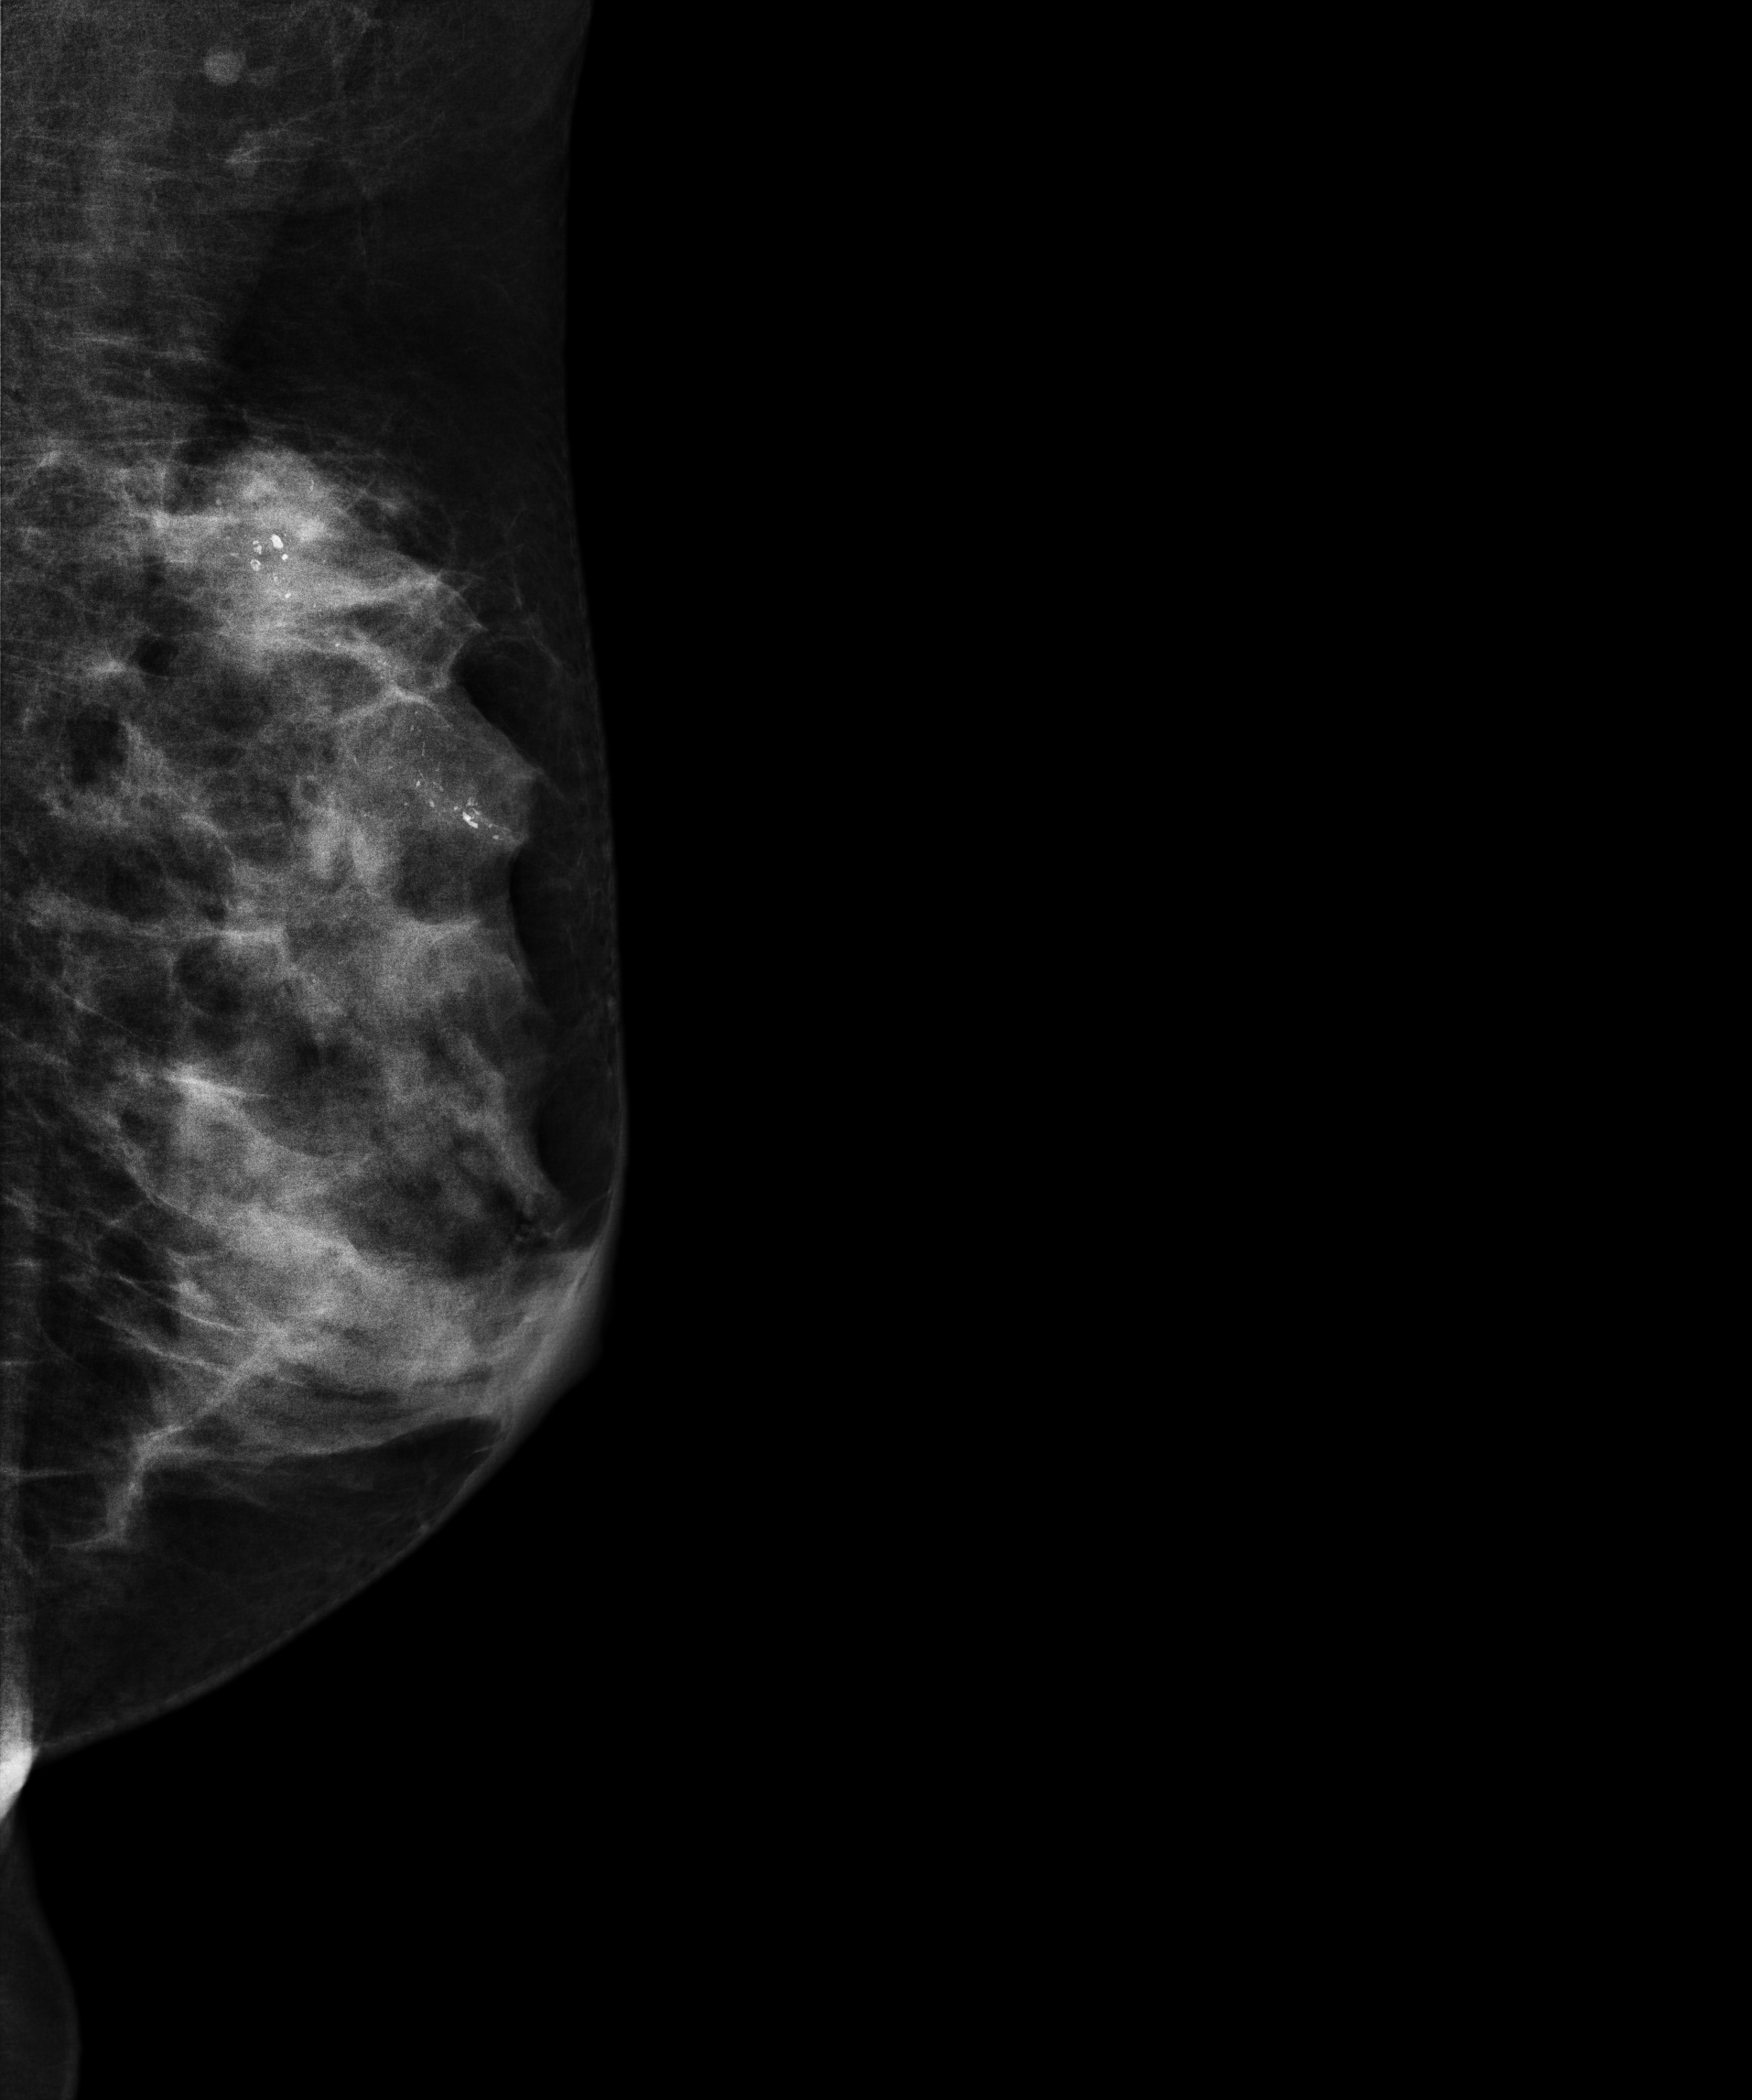
Digital mammography. Left breast, medio-lateral oblique projection. 53-year-old patient.
This breast has calcifications, biopsy-proven malignant.